Right-breast mammogram, CC. 45-year-old patient.
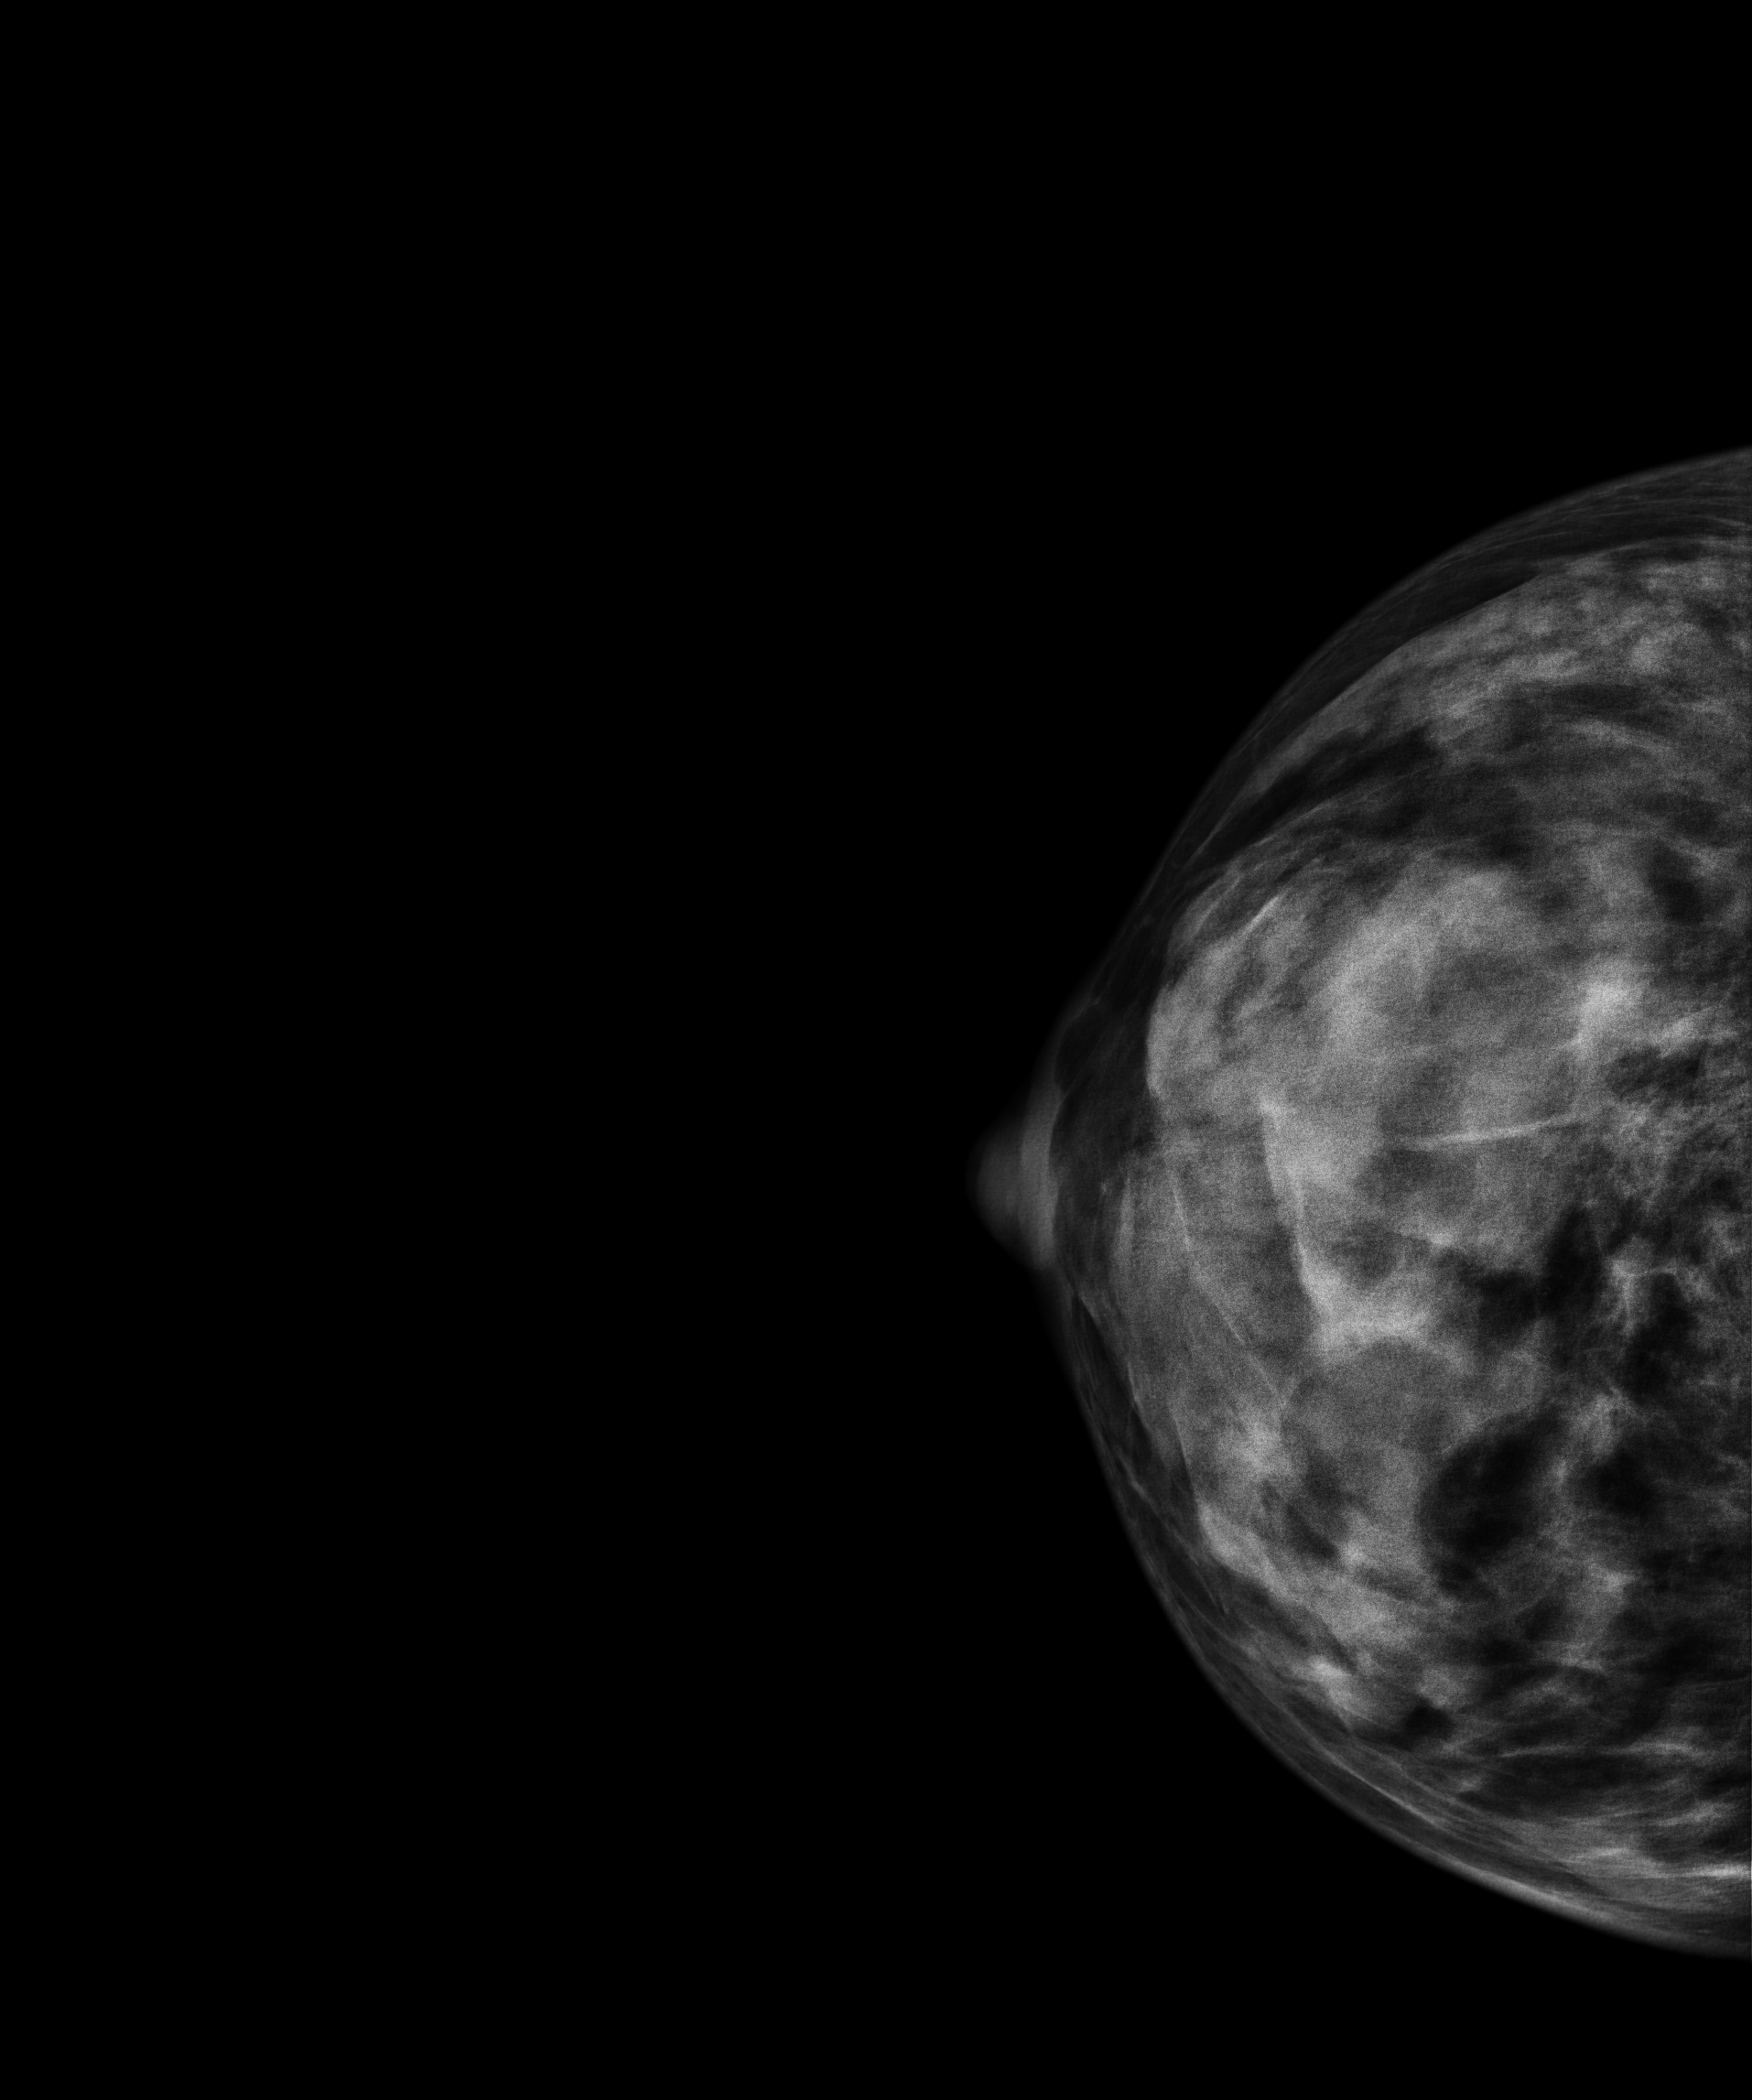
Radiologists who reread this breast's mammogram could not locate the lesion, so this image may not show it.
This breast has a mass, biopsy-confirmed malignant.